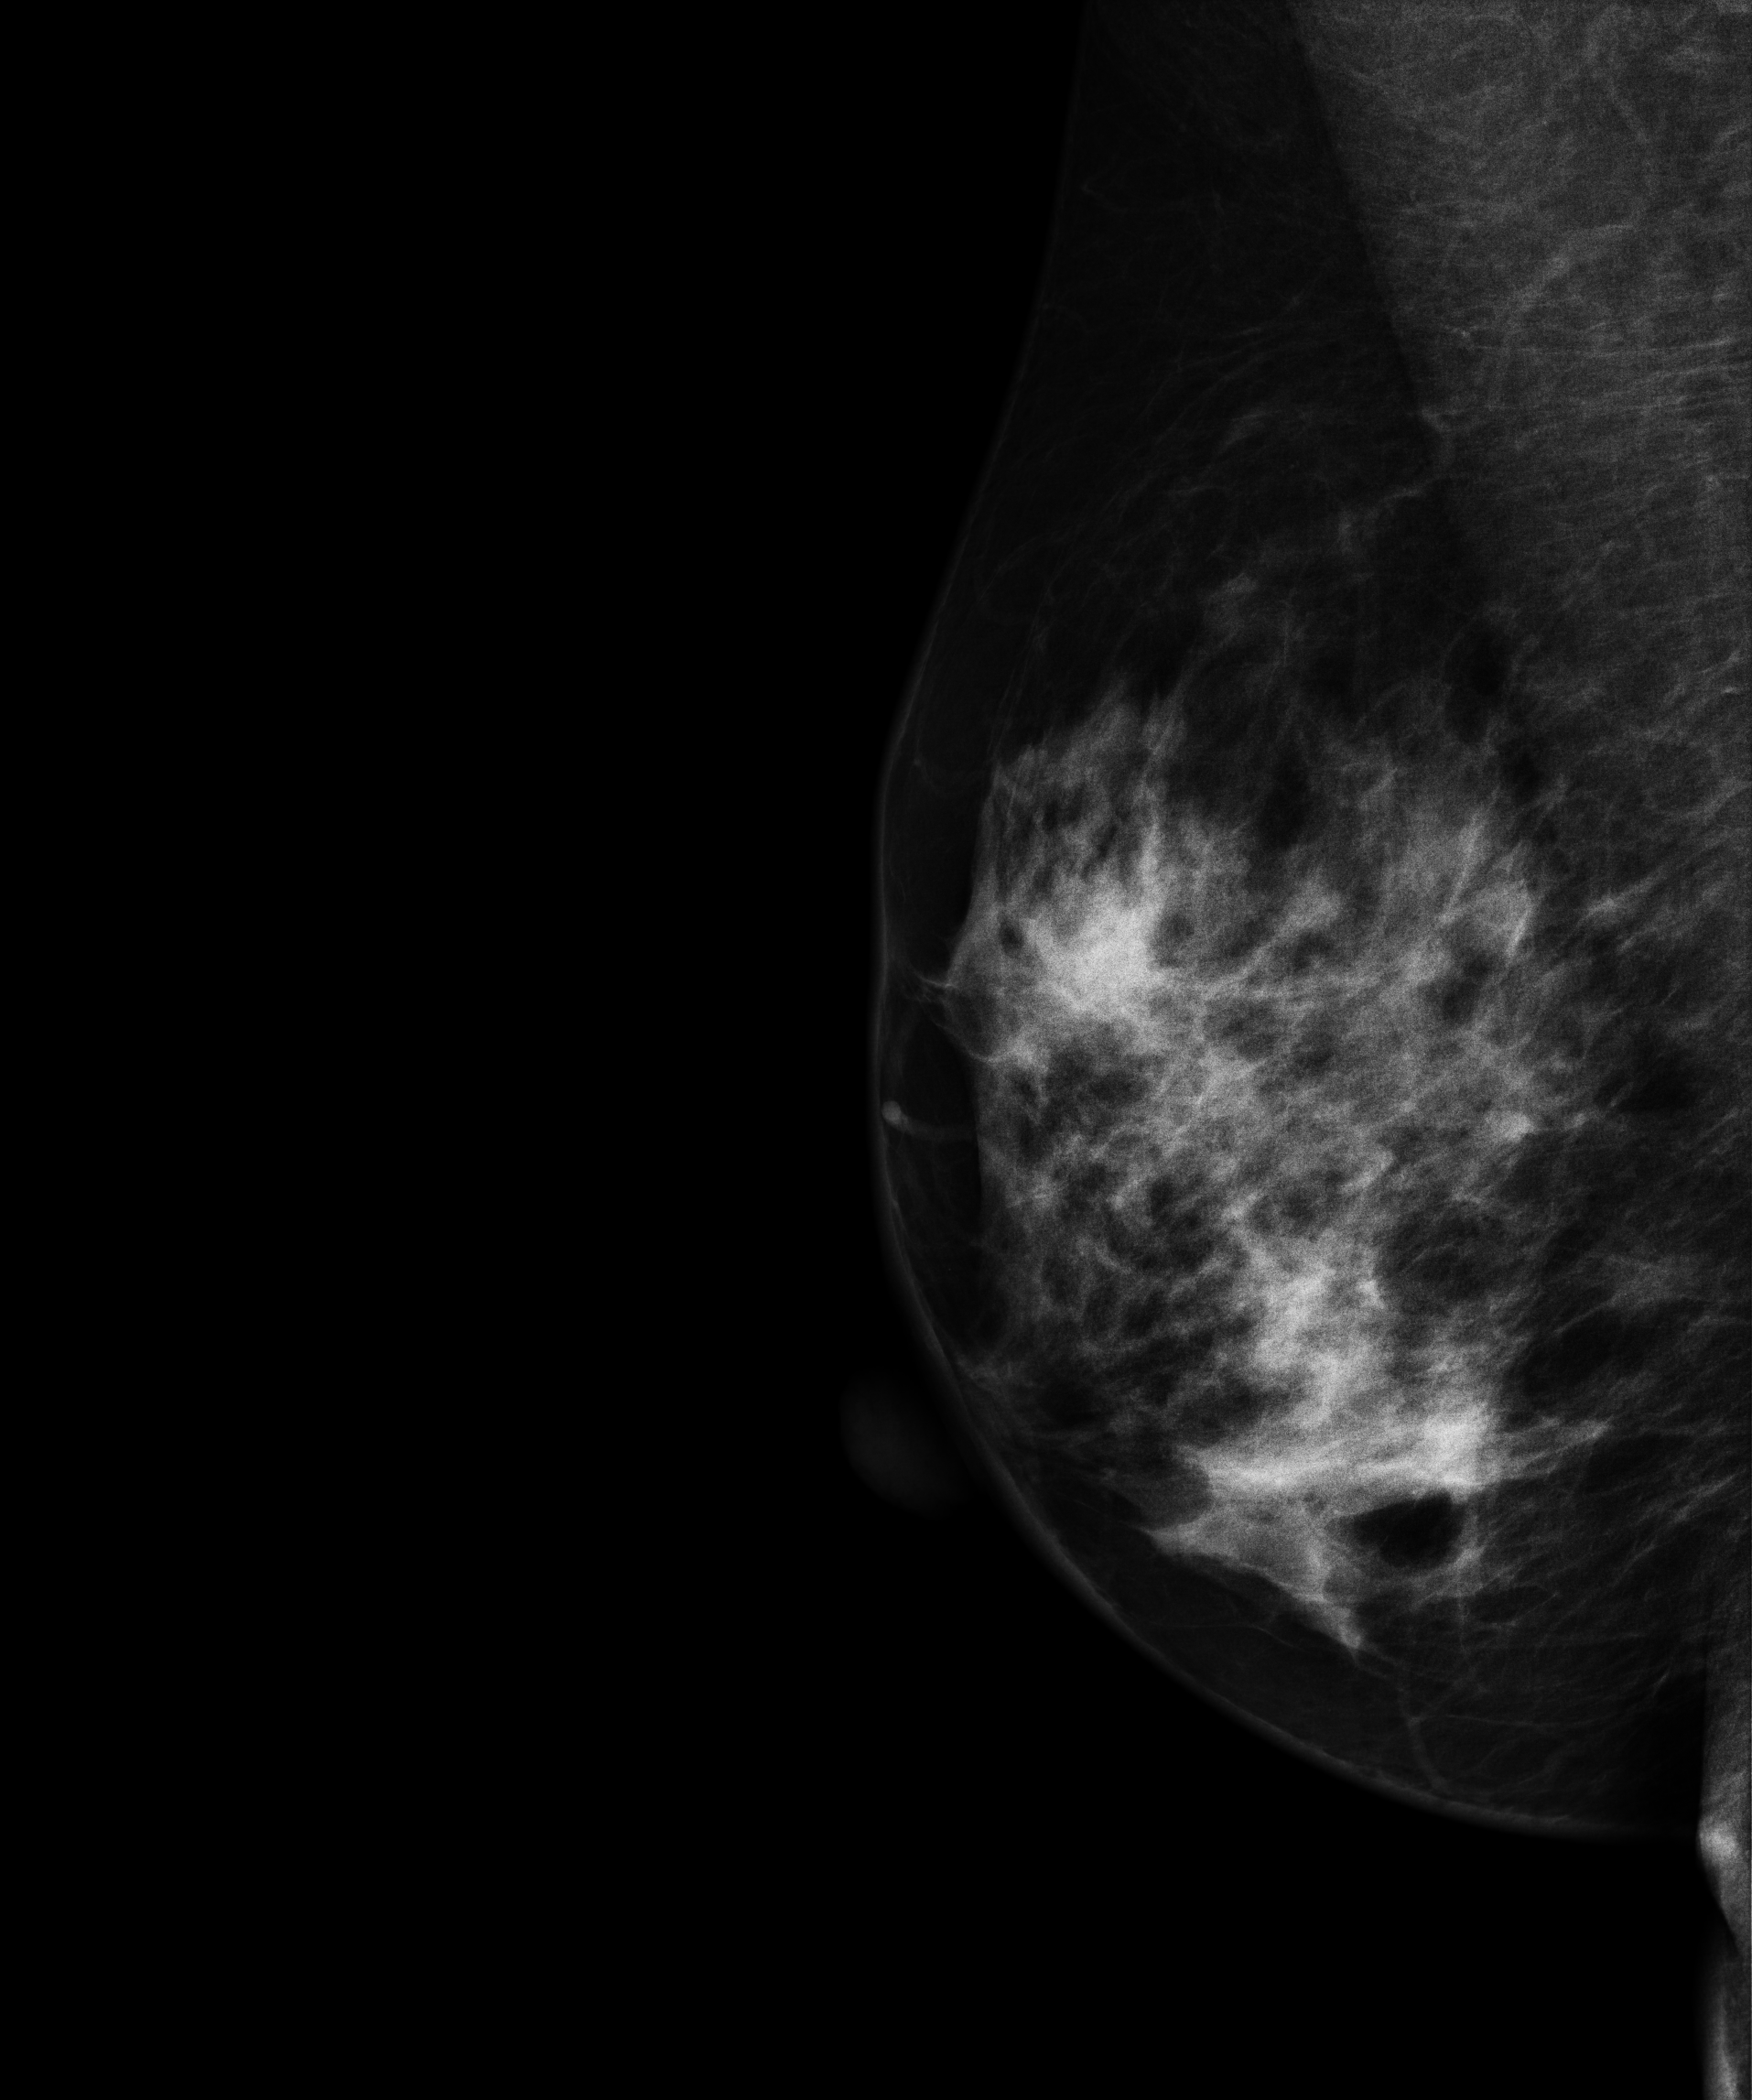
Right-breast mammogram, MLO. Patient age 46.
Contralateral breast — no documented abnormality on this side.